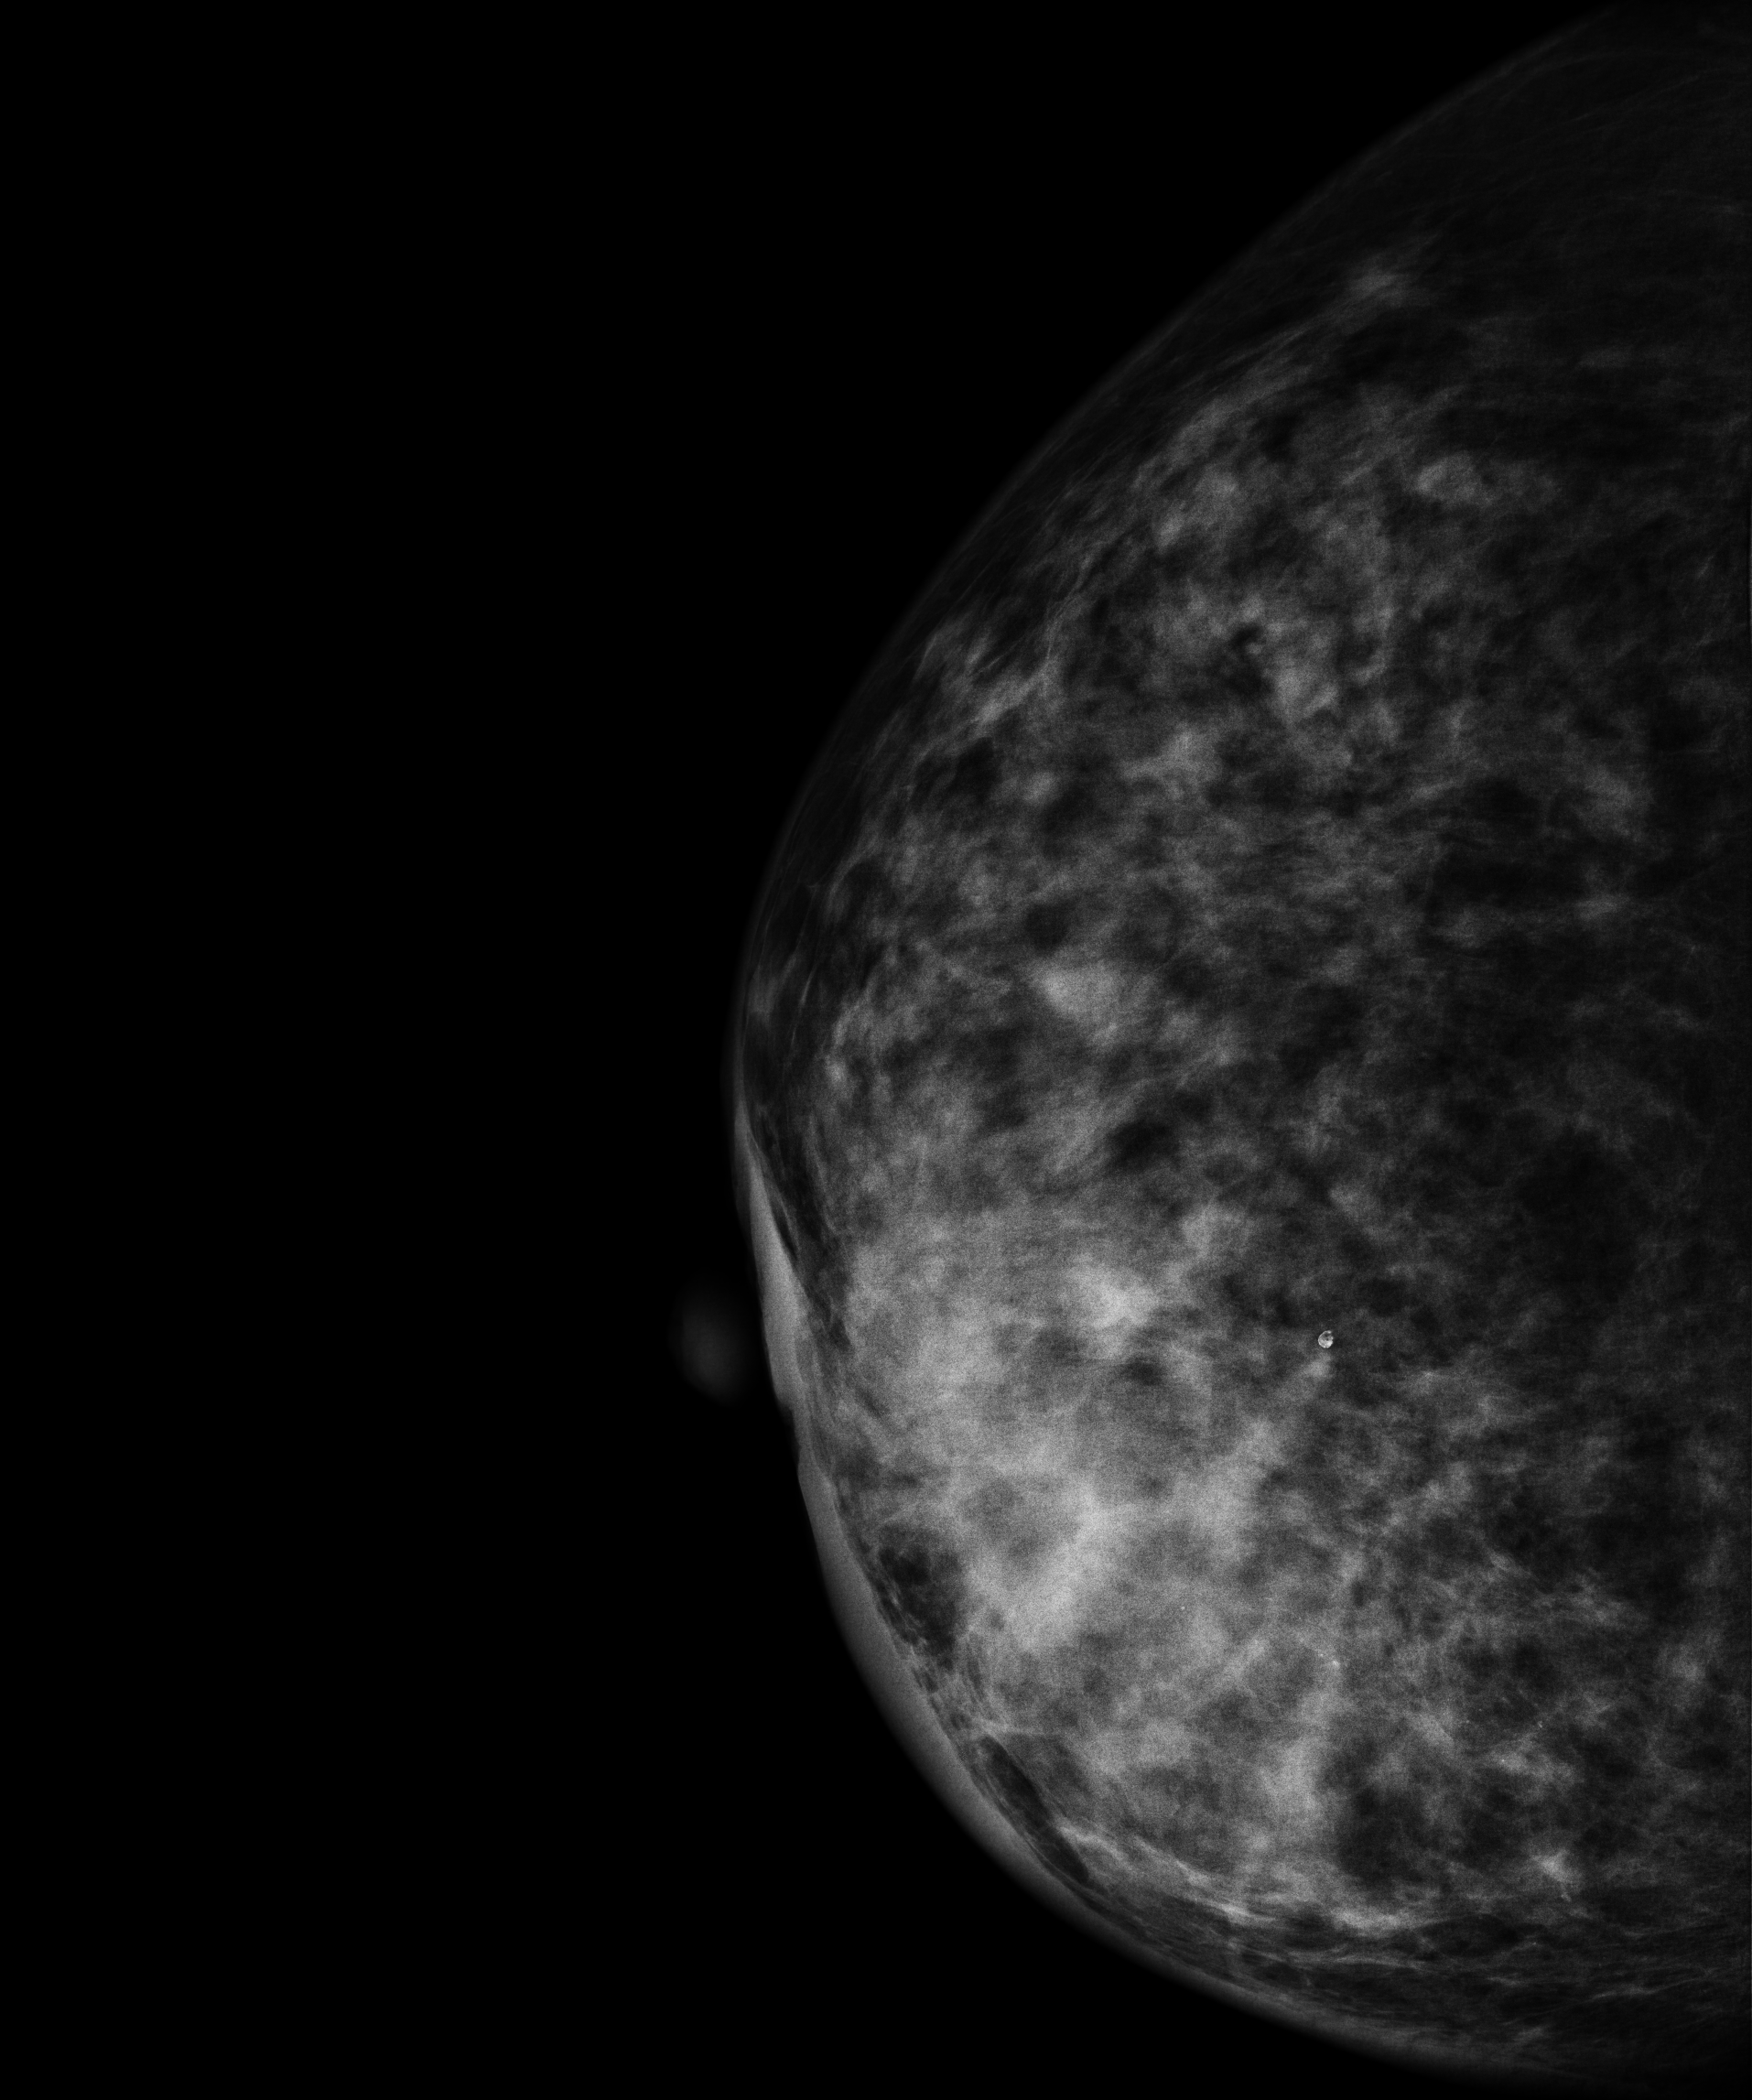
Digital mammography. Right breast, CC projection. 51 y/o patient.
This breast has a mass, pathology-confirmed malignant. Molecular subtype: luminal B.